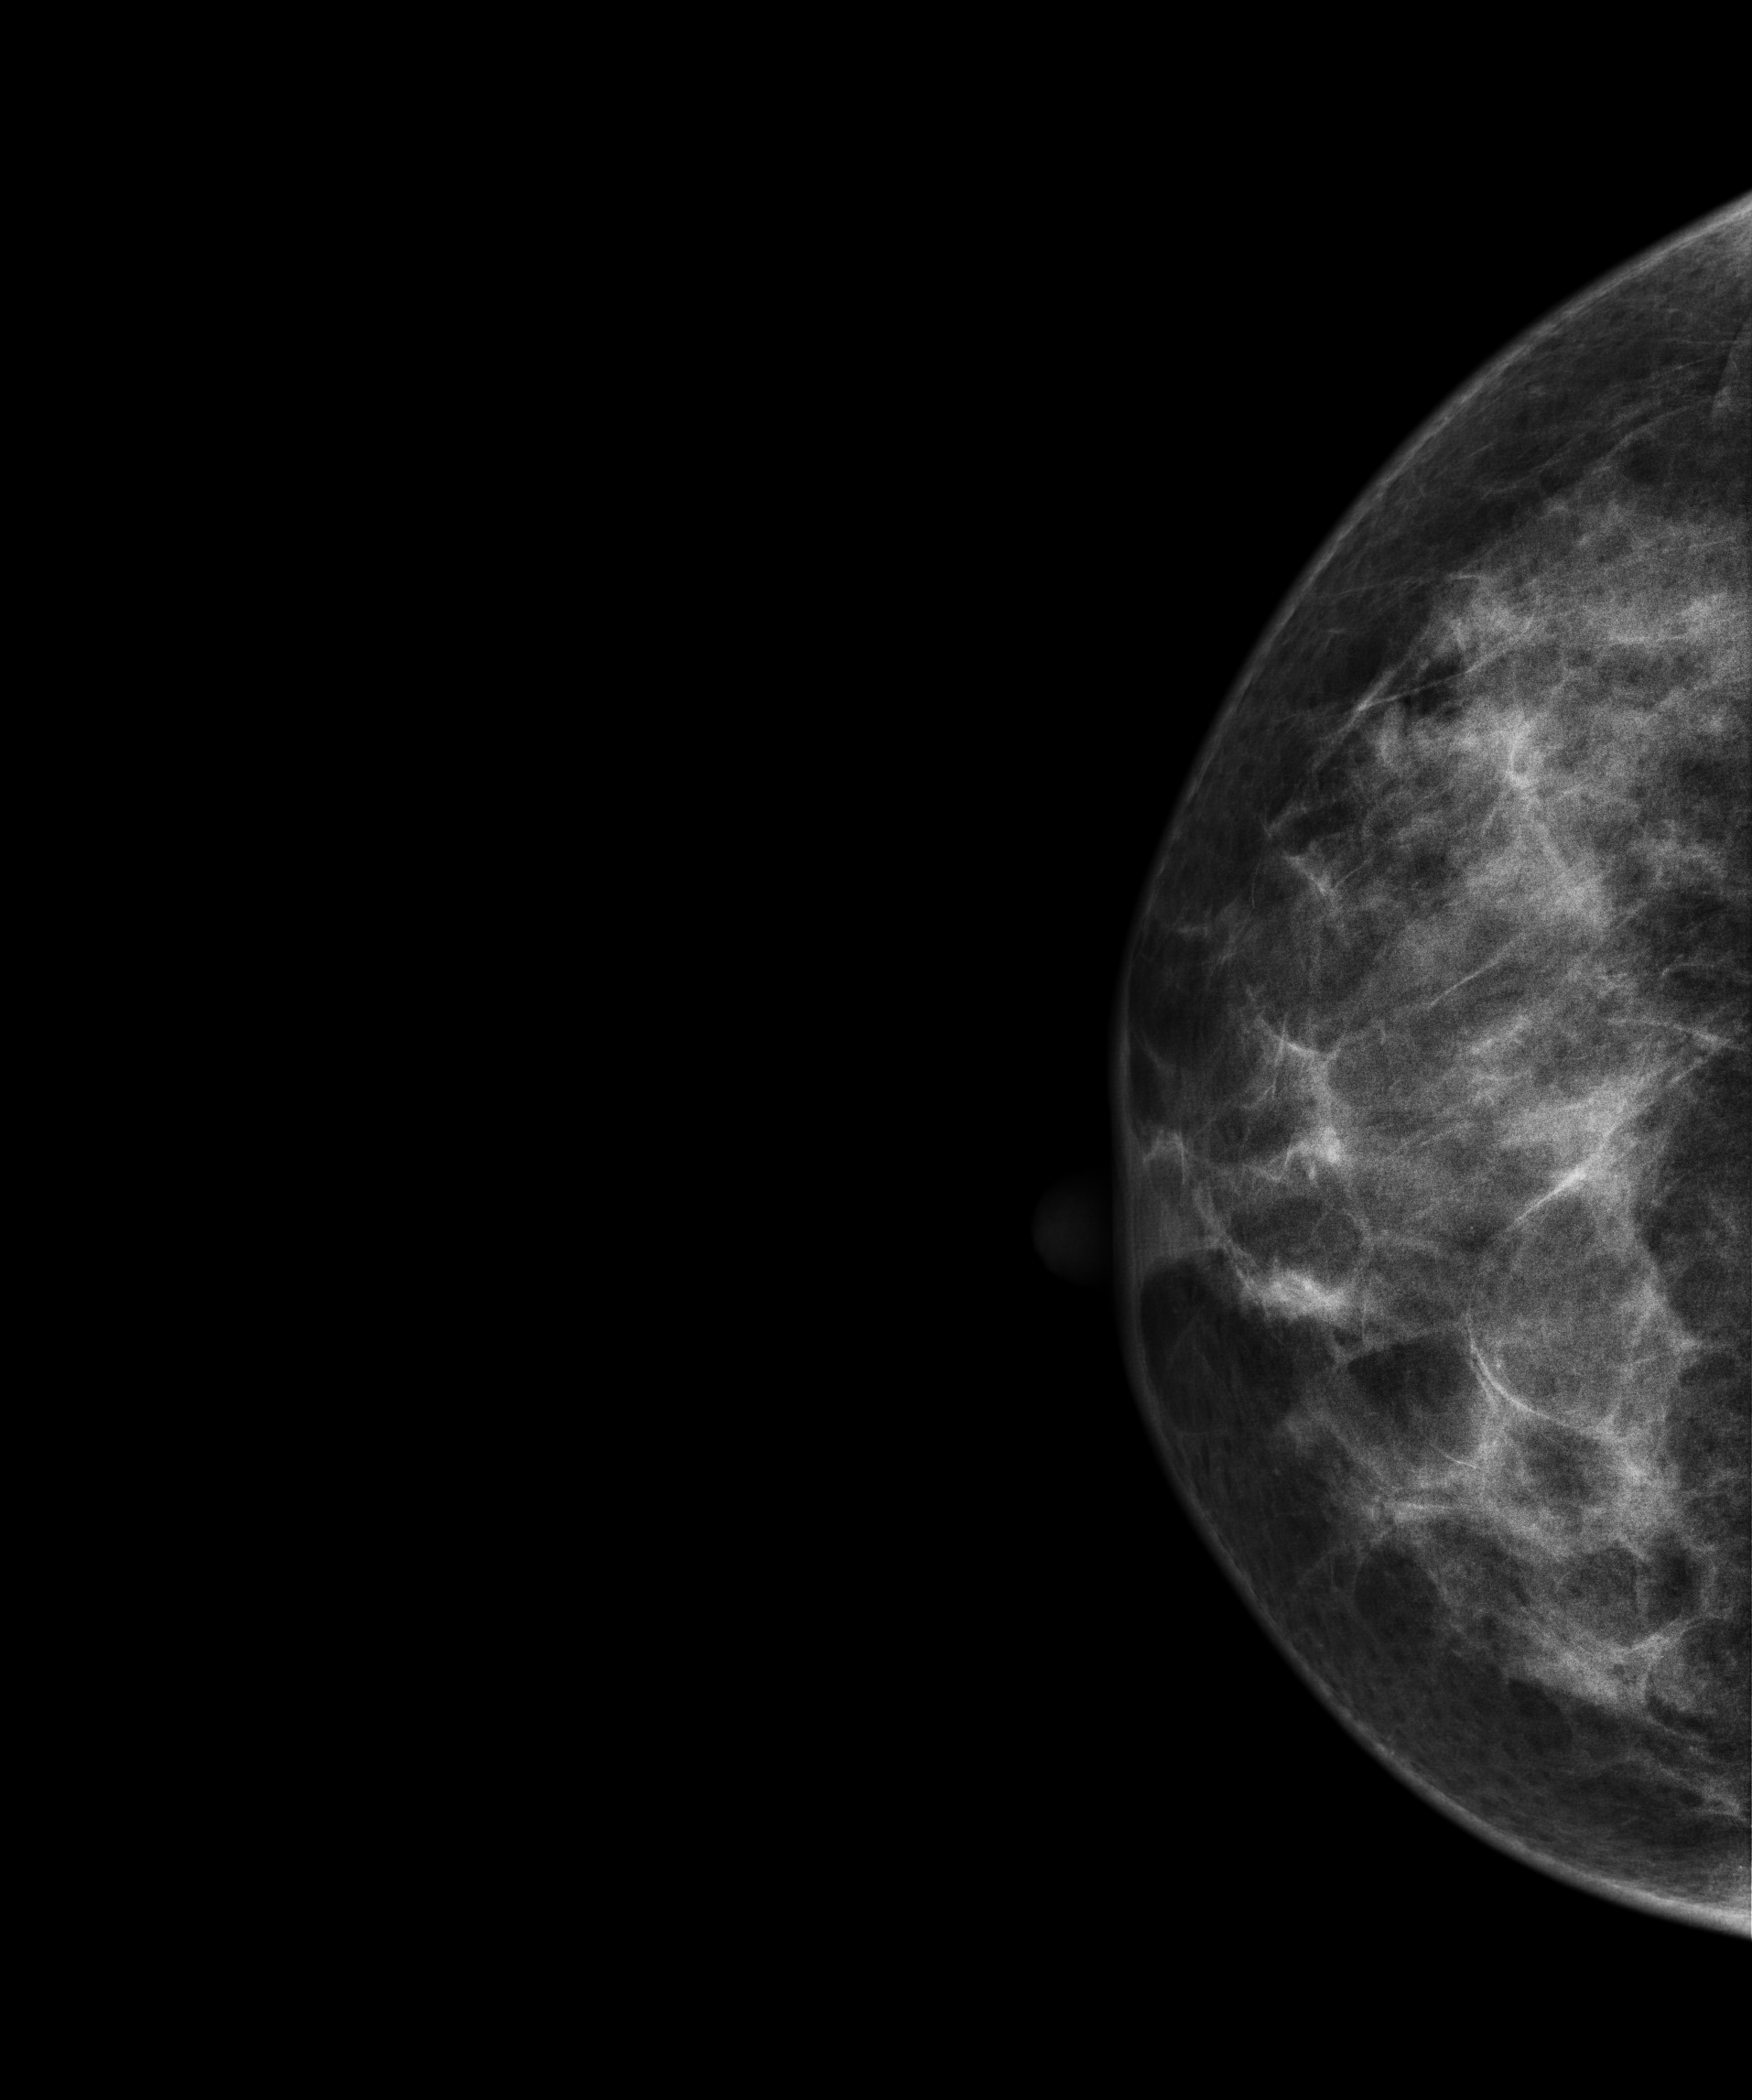
Cranio-caudal mammogram of the right breast. Patient age 35.
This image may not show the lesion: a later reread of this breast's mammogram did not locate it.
This breast has a mass, histologically confirmed benign.